Mammogram, left breast, medio-lateral oblique view. Patient age 63.
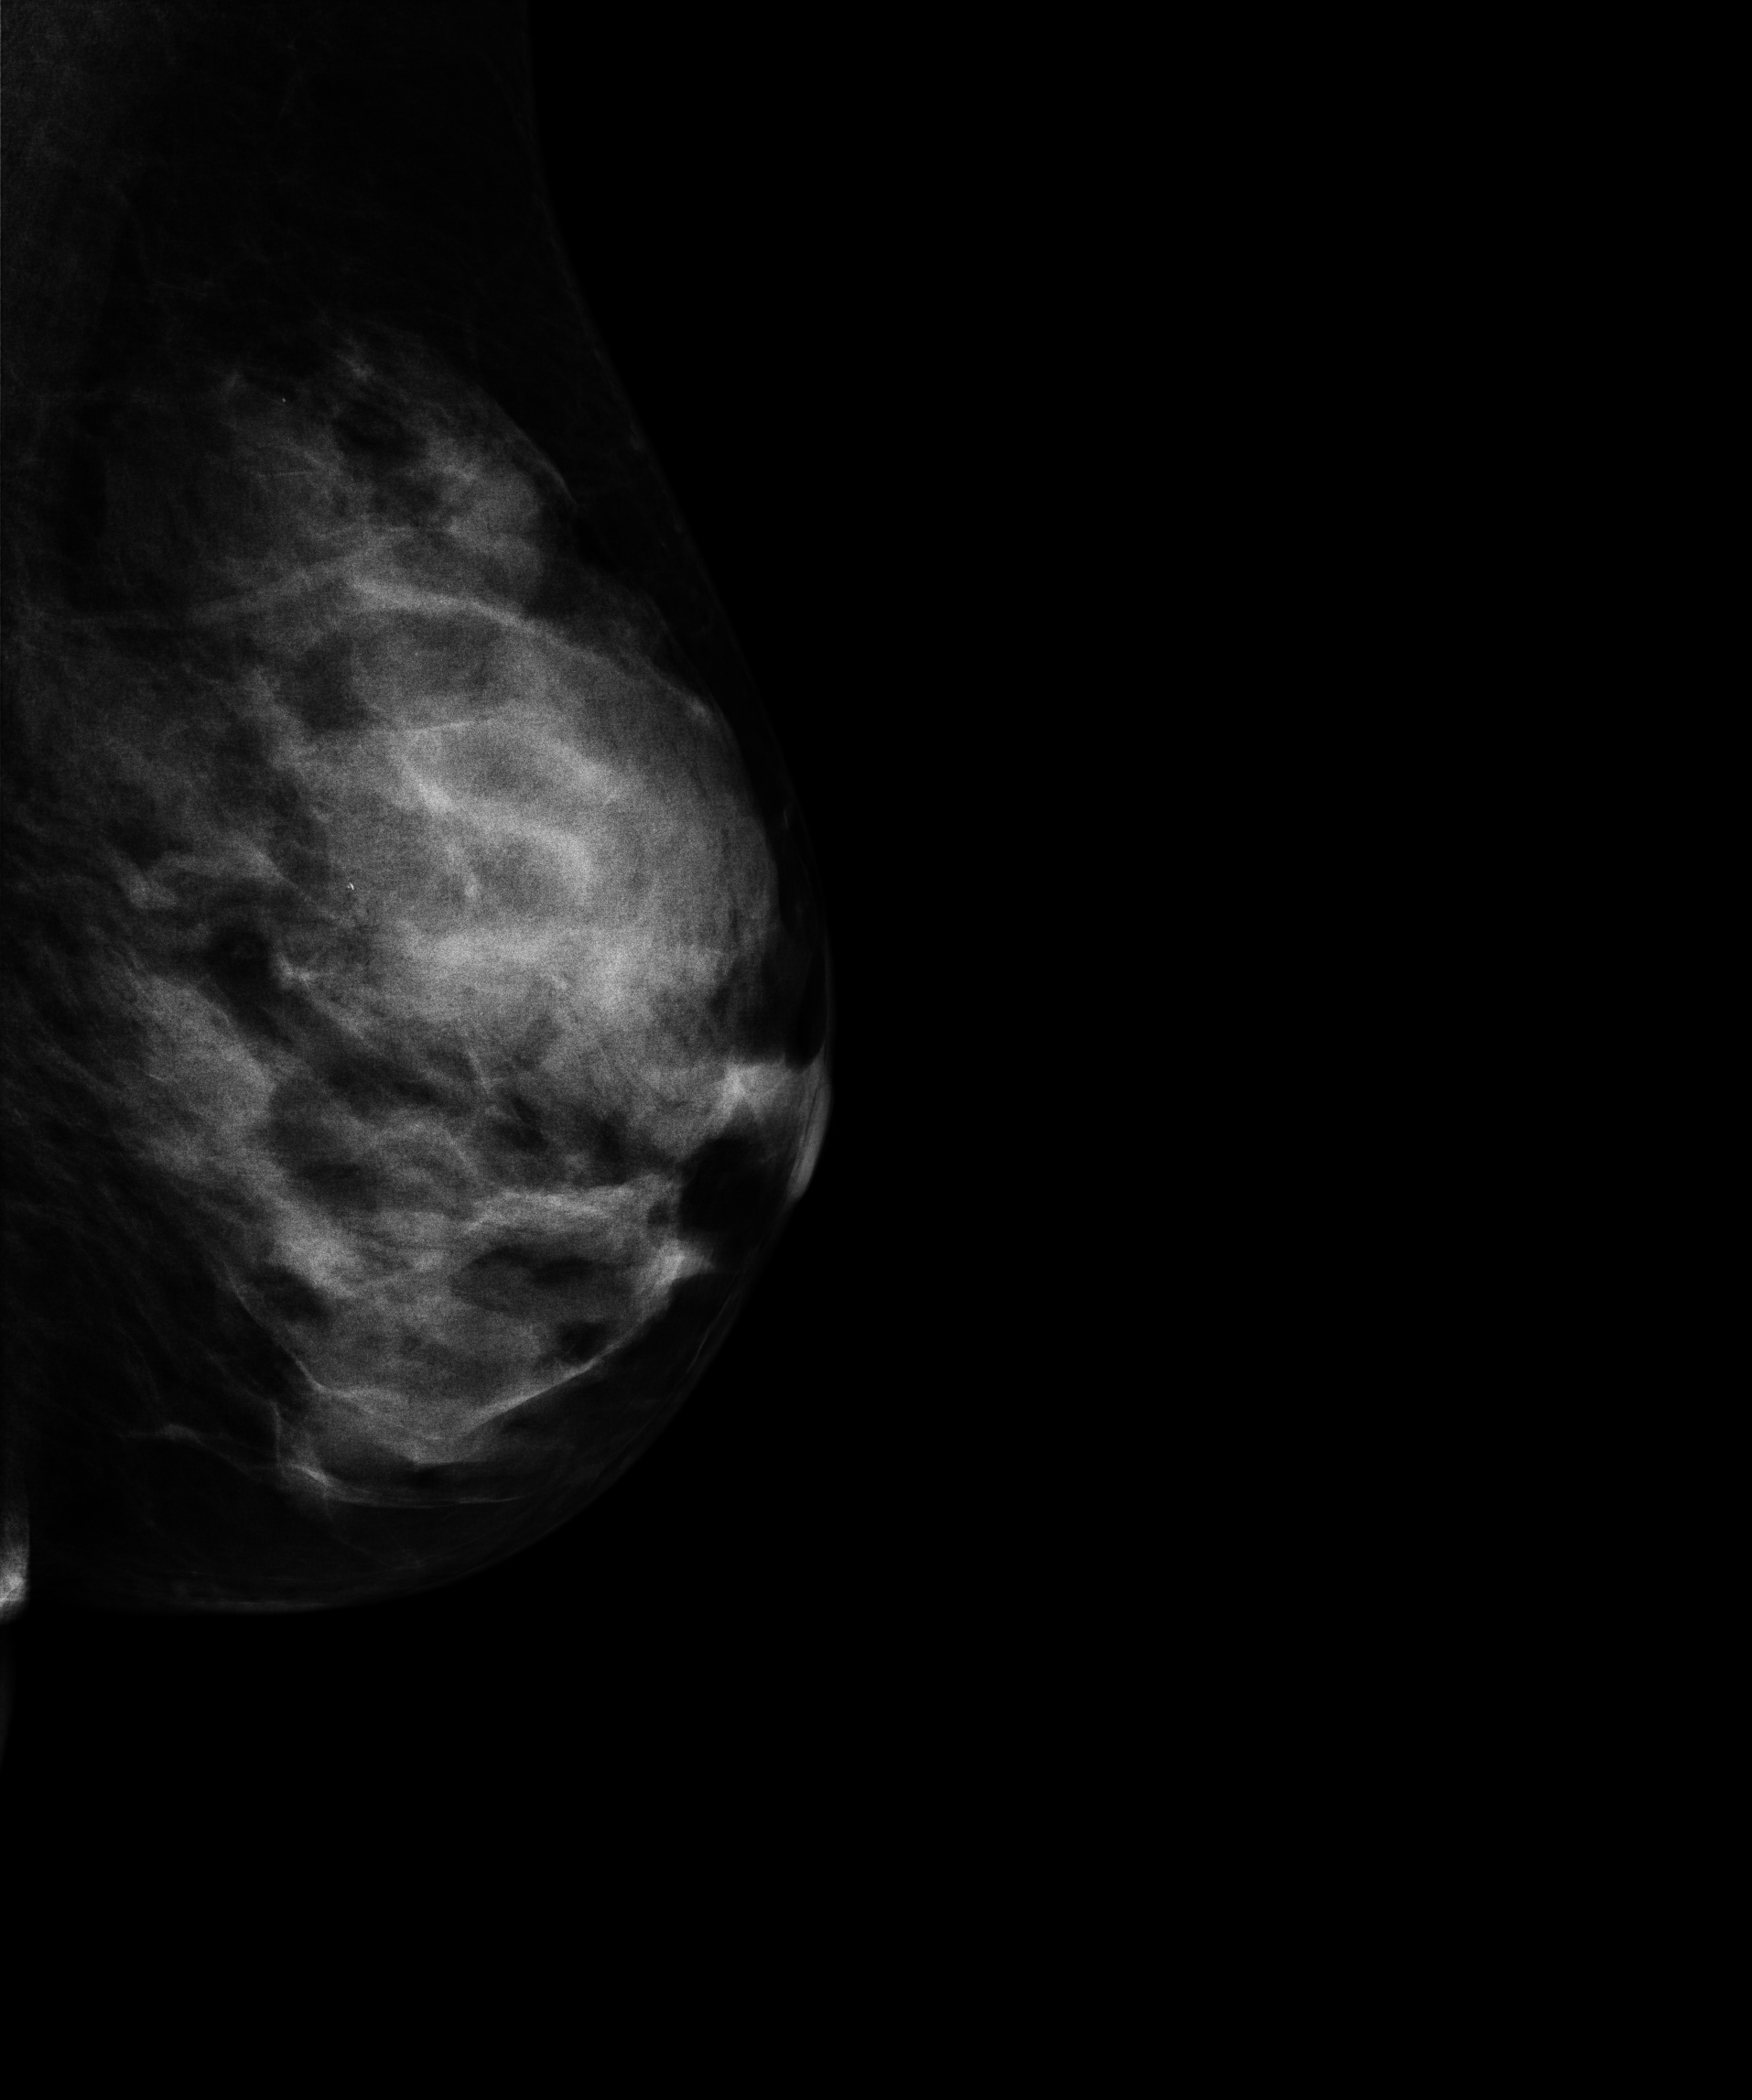
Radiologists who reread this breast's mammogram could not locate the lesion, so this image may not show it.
This breast has a mass, biopsy-confirmed malignant.